Right-breast mammogram, CC. Patient age 42.
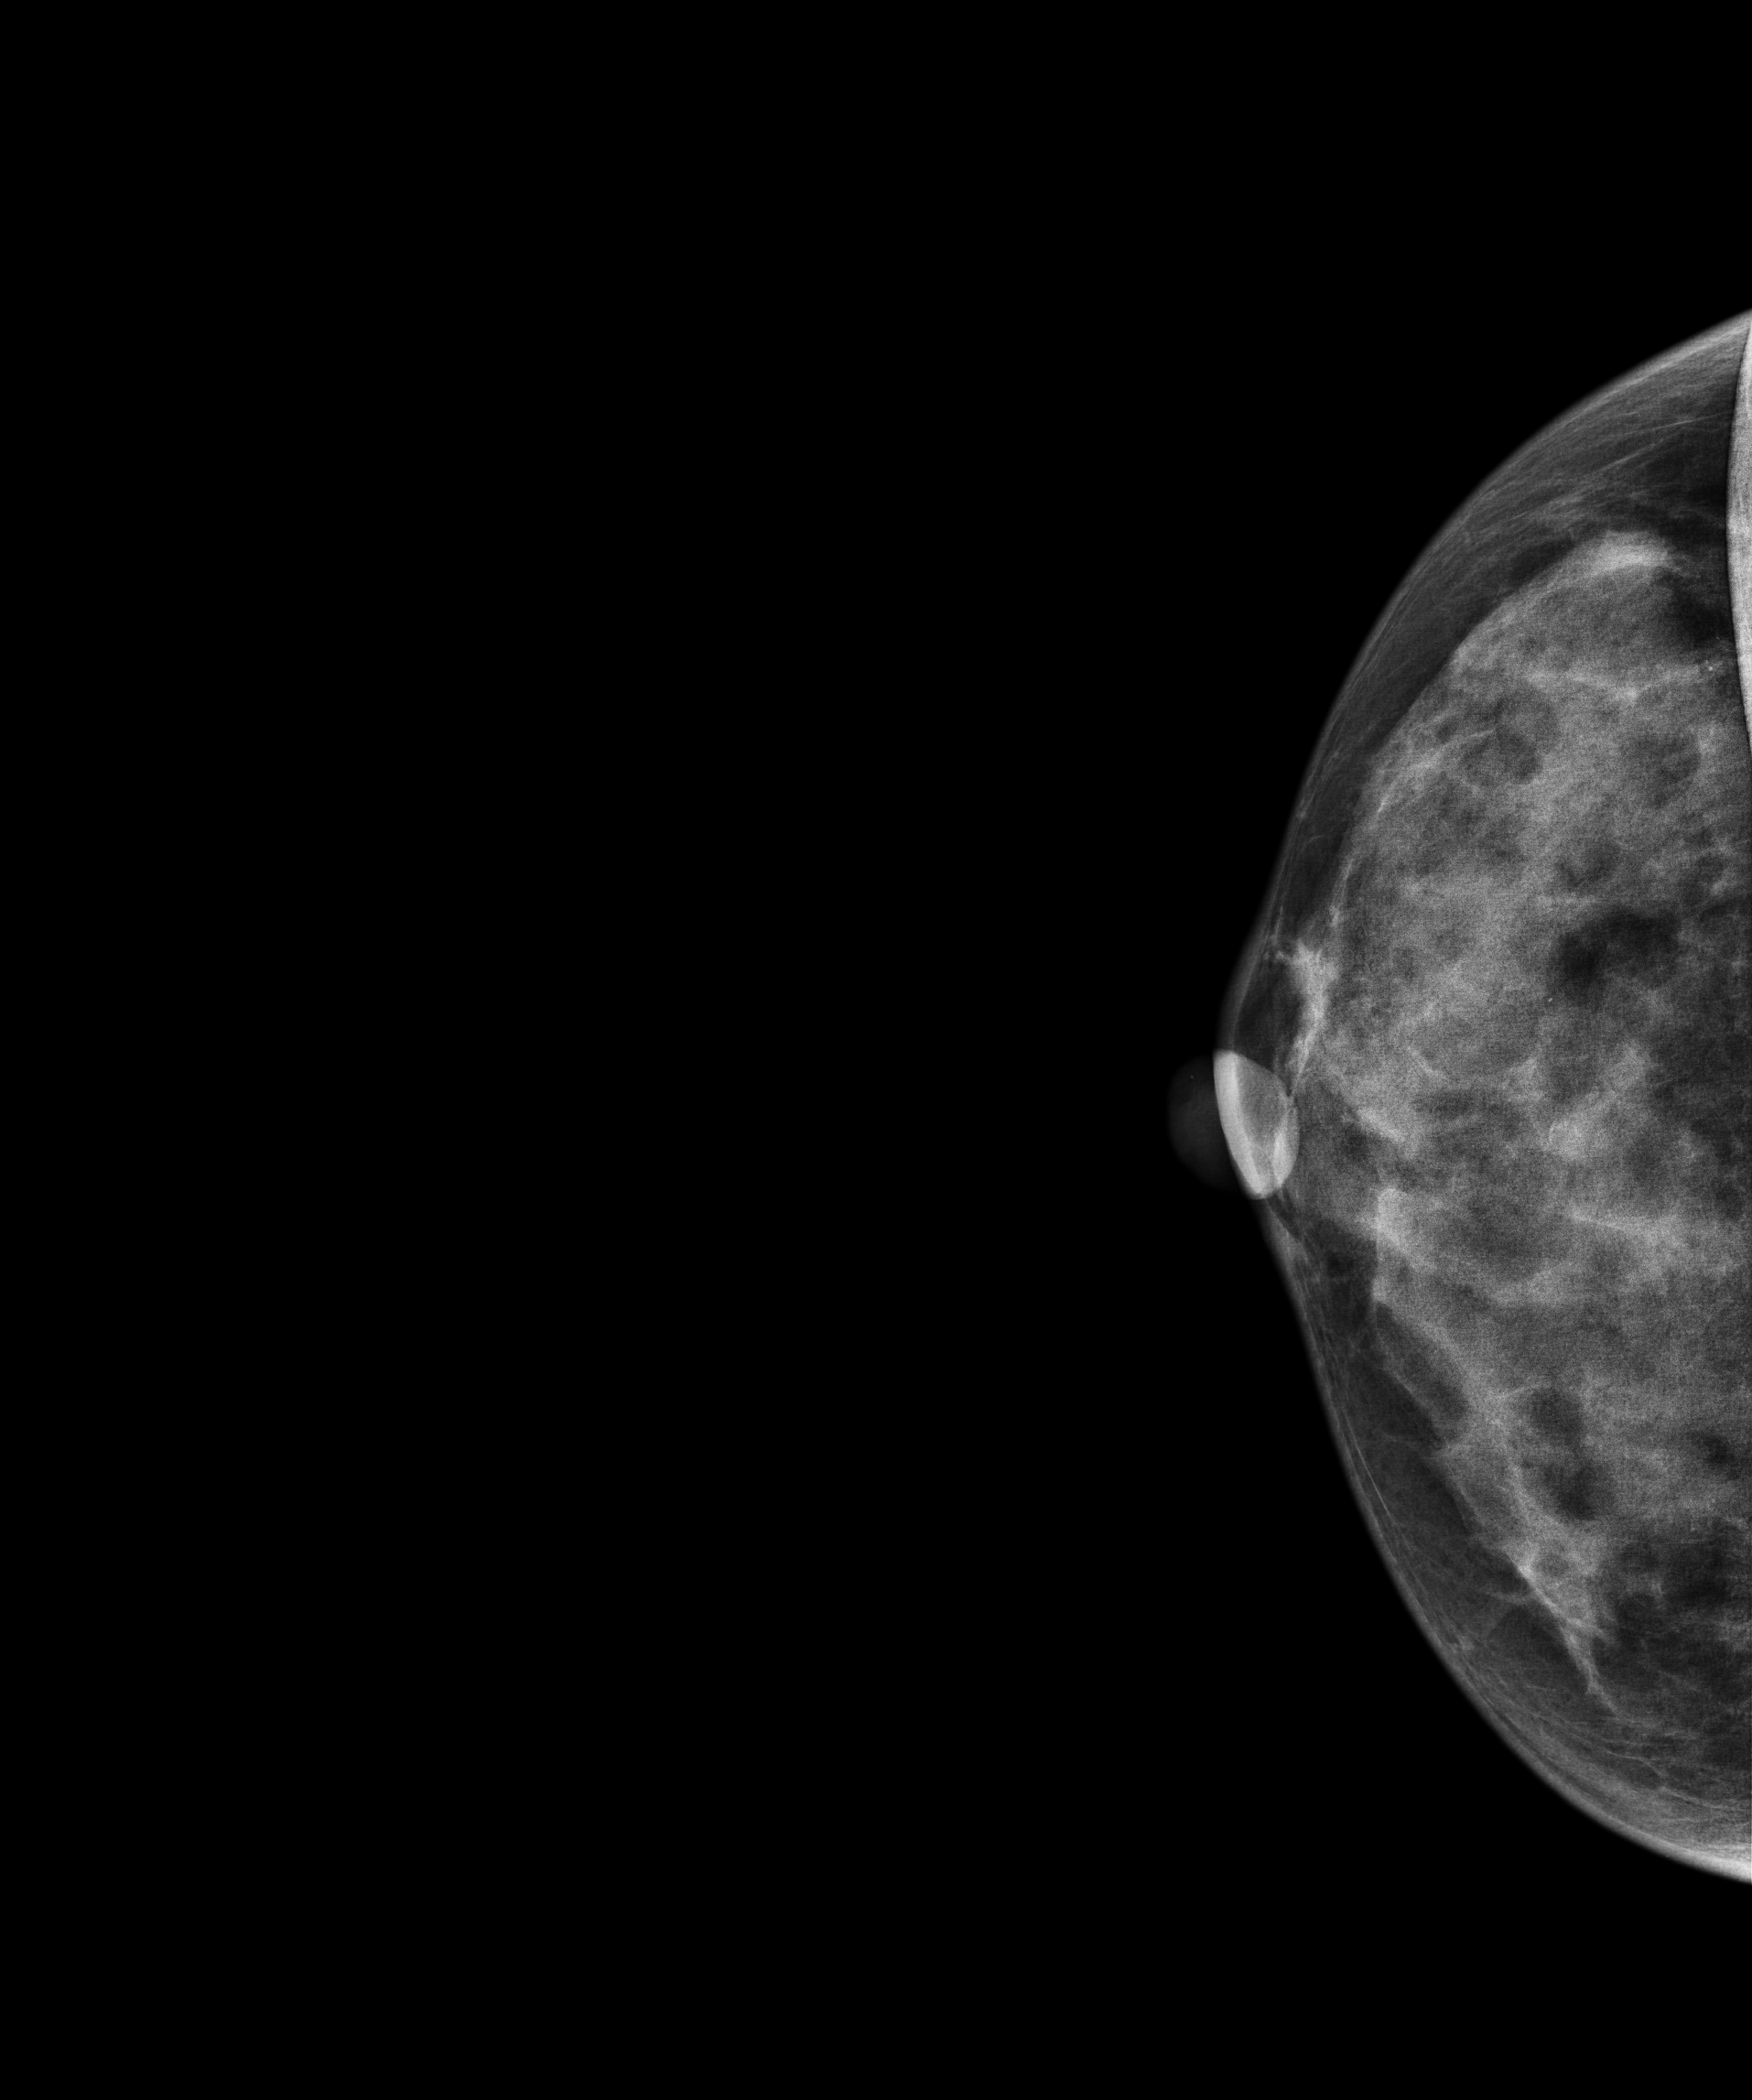
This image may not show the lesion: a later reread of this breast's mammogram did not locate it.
This breast has a mass, biopsy-proven benign.